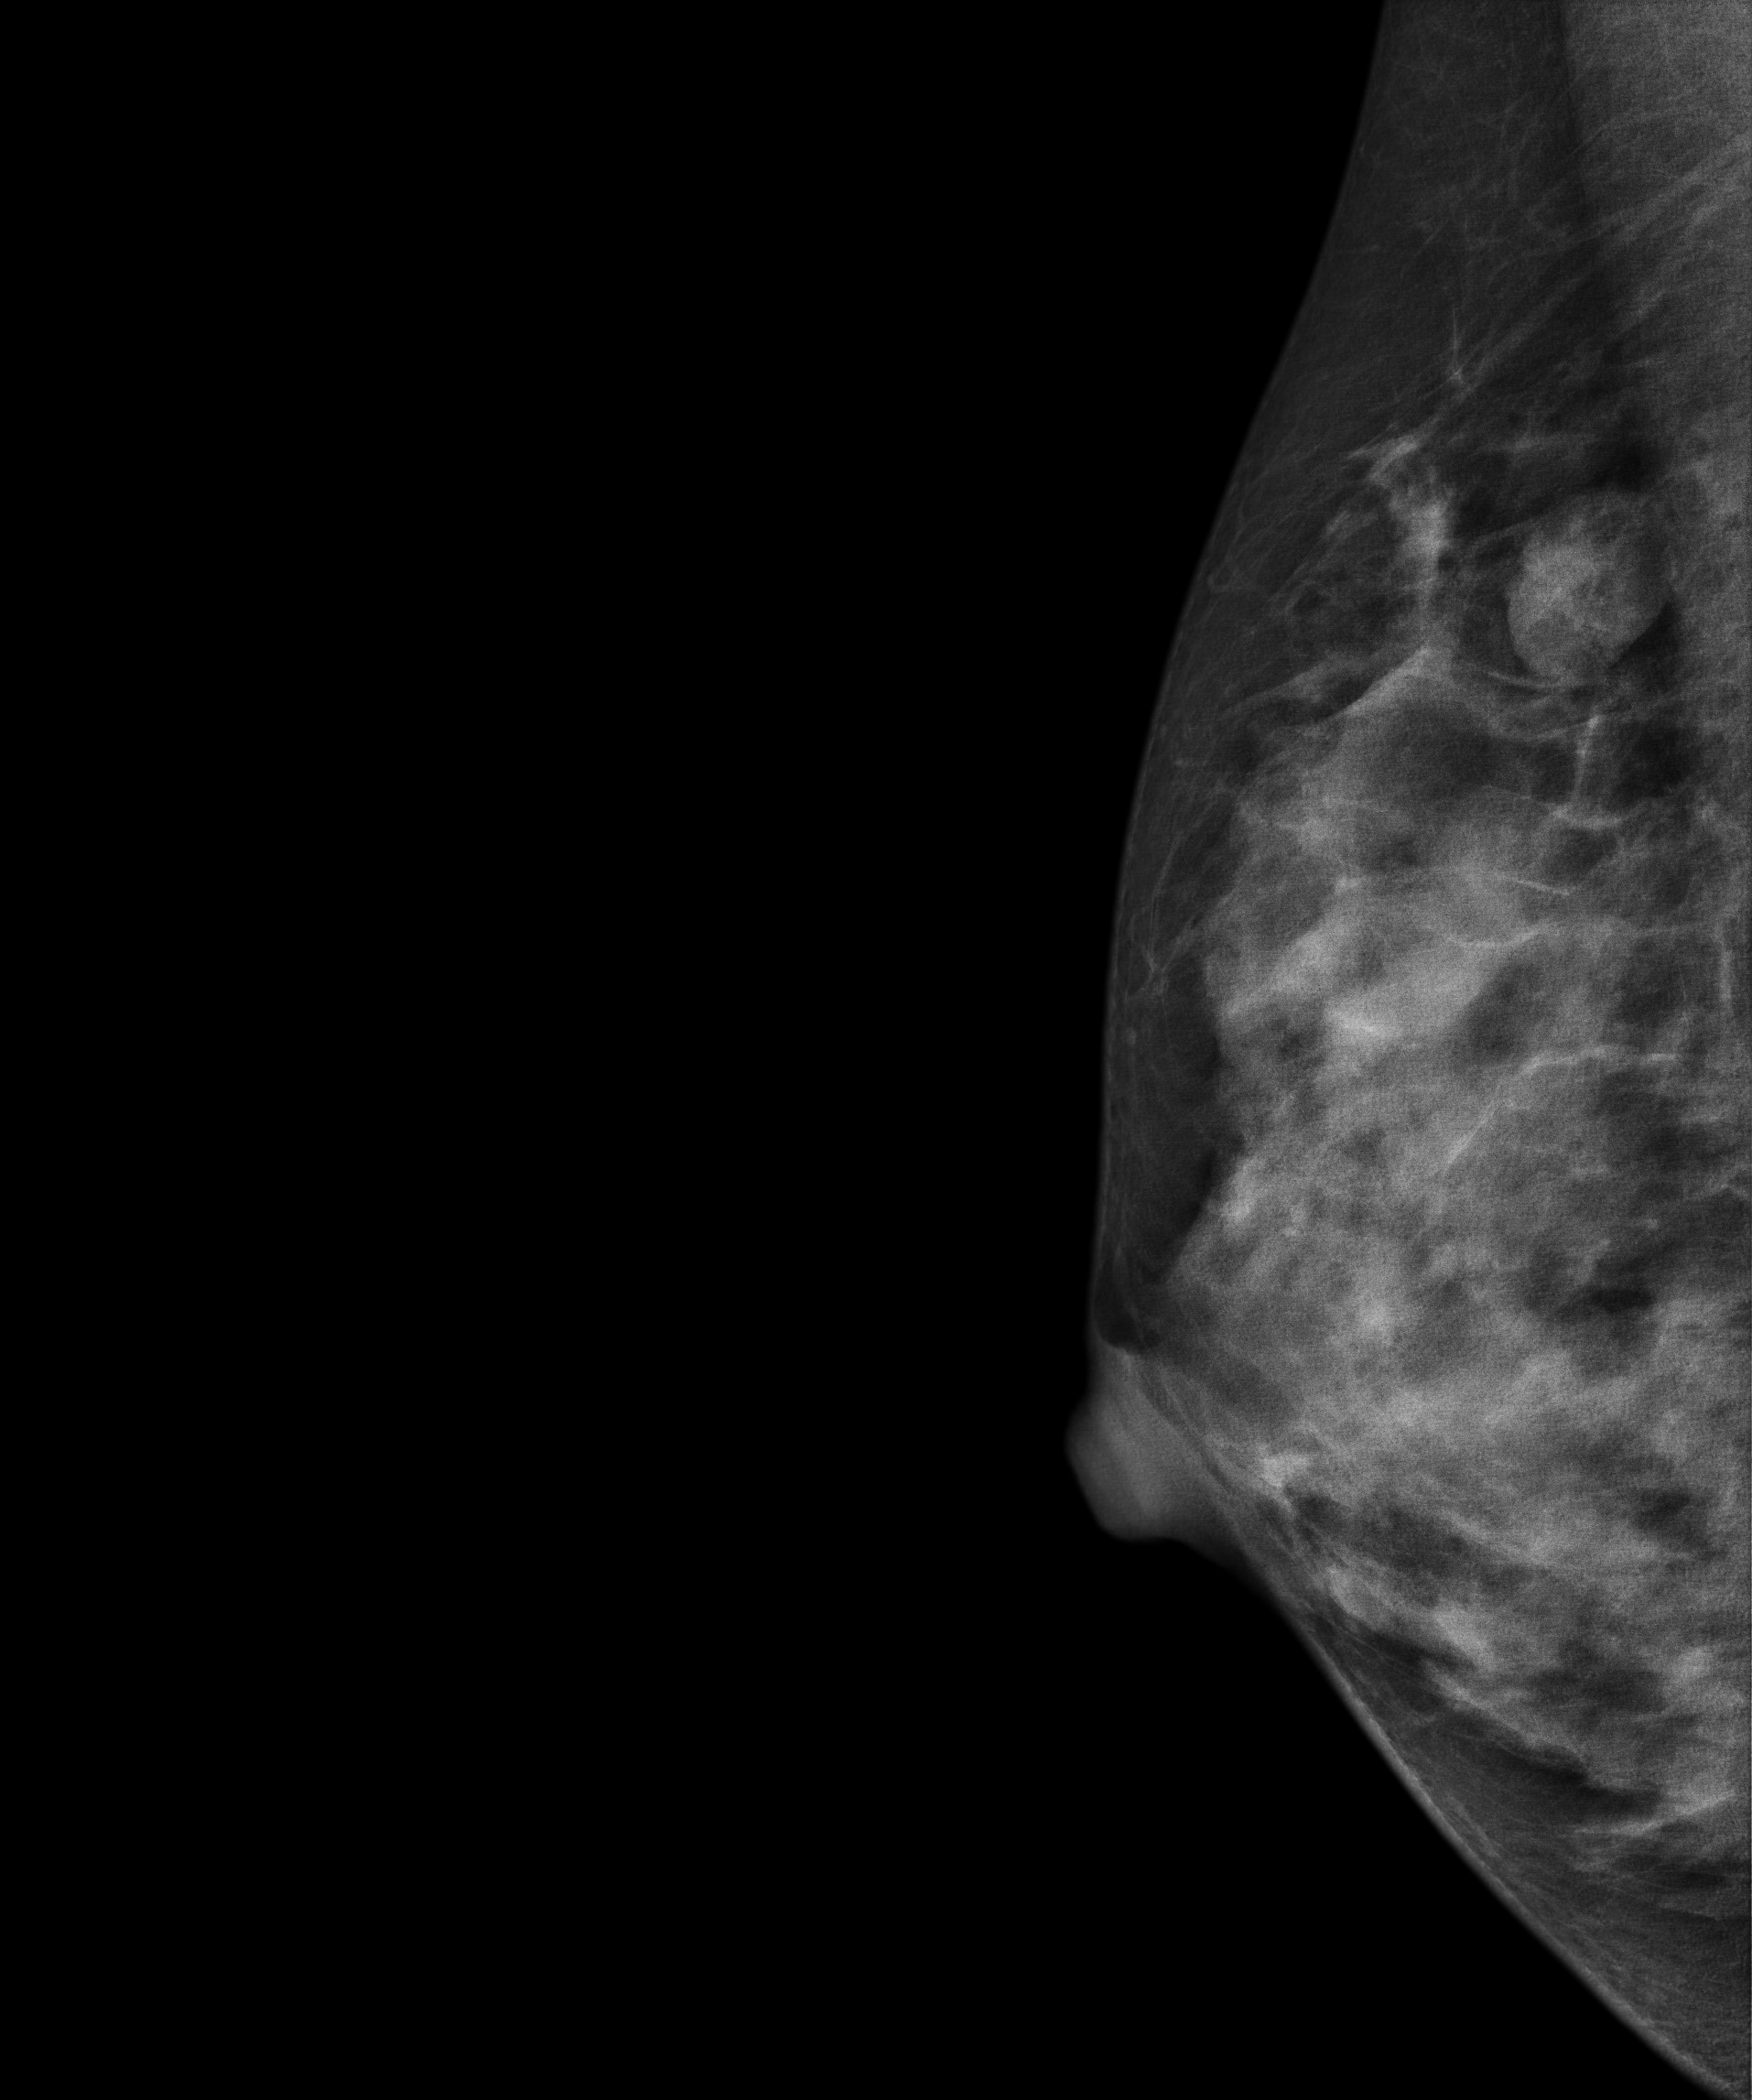
Mammogram — right medio-lateral oblique. 23-year-old patient.
This breast has a mass, biopsy-proven benign.